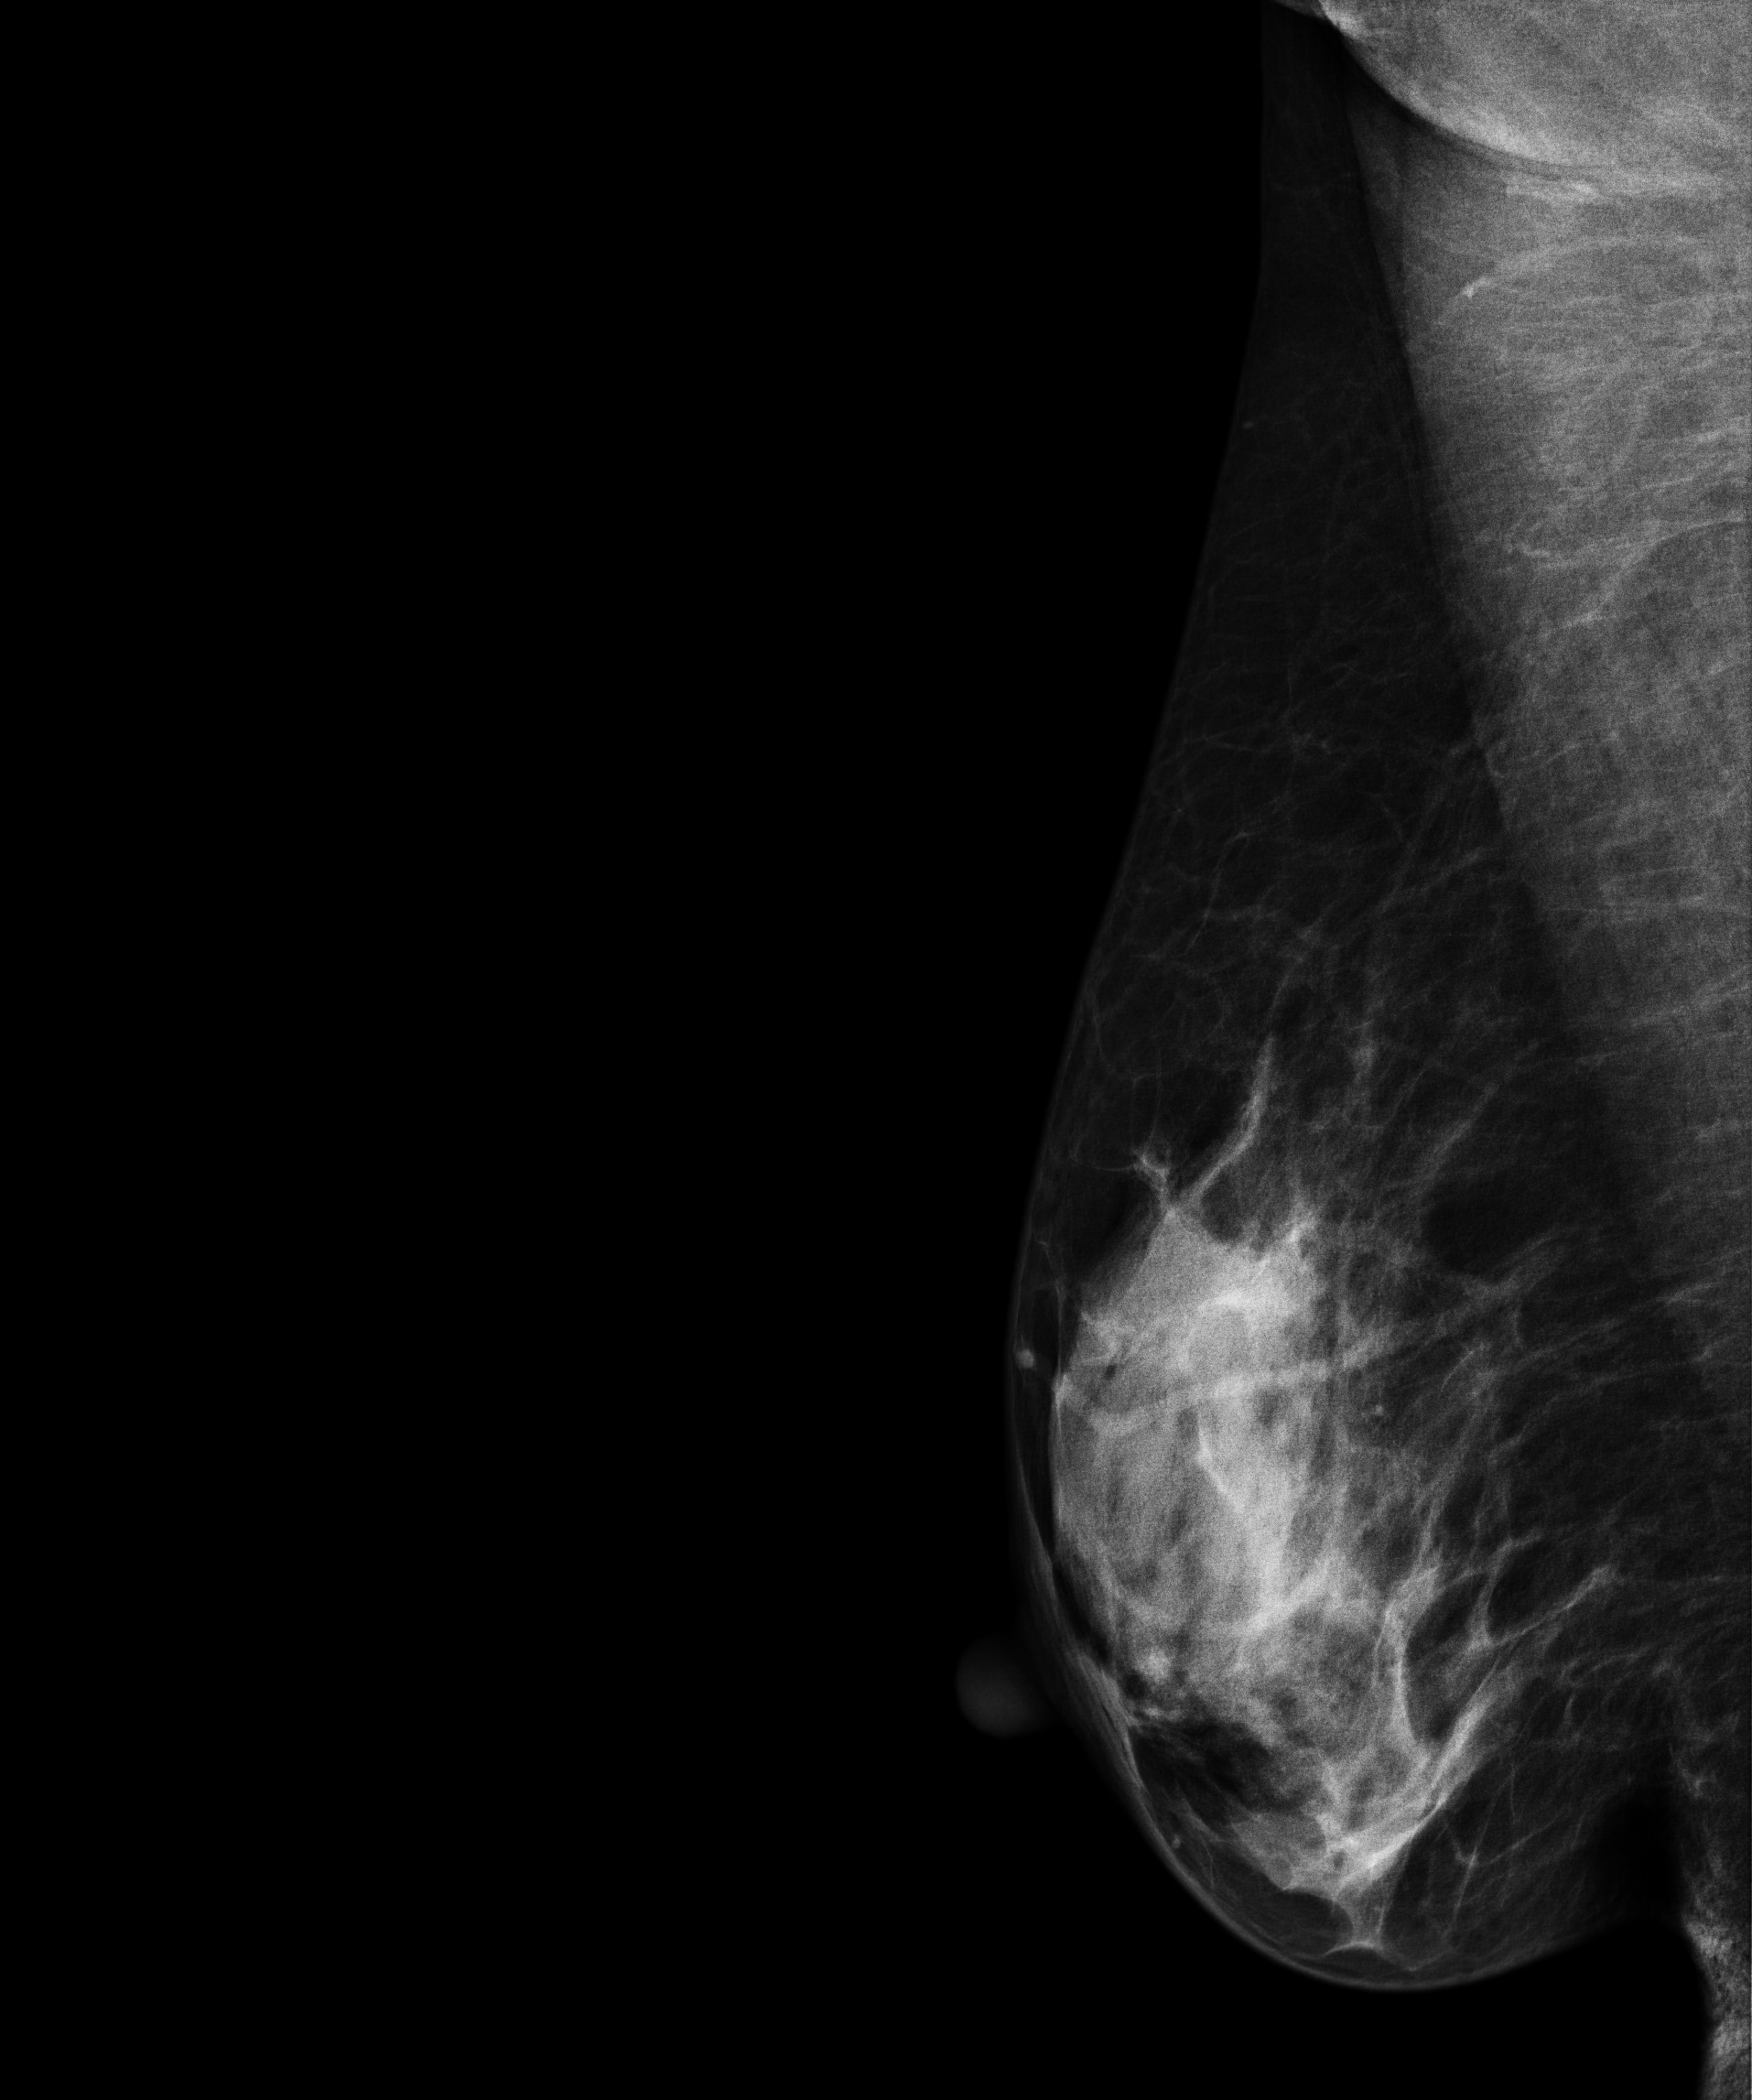
Mammogram, right breast, MLO view. 55-year-old patient.
Contralateral breast — no documented abnormality on this side.